Digital mammography. Right breast, cranio-caudal projection. 32 y/o patient.
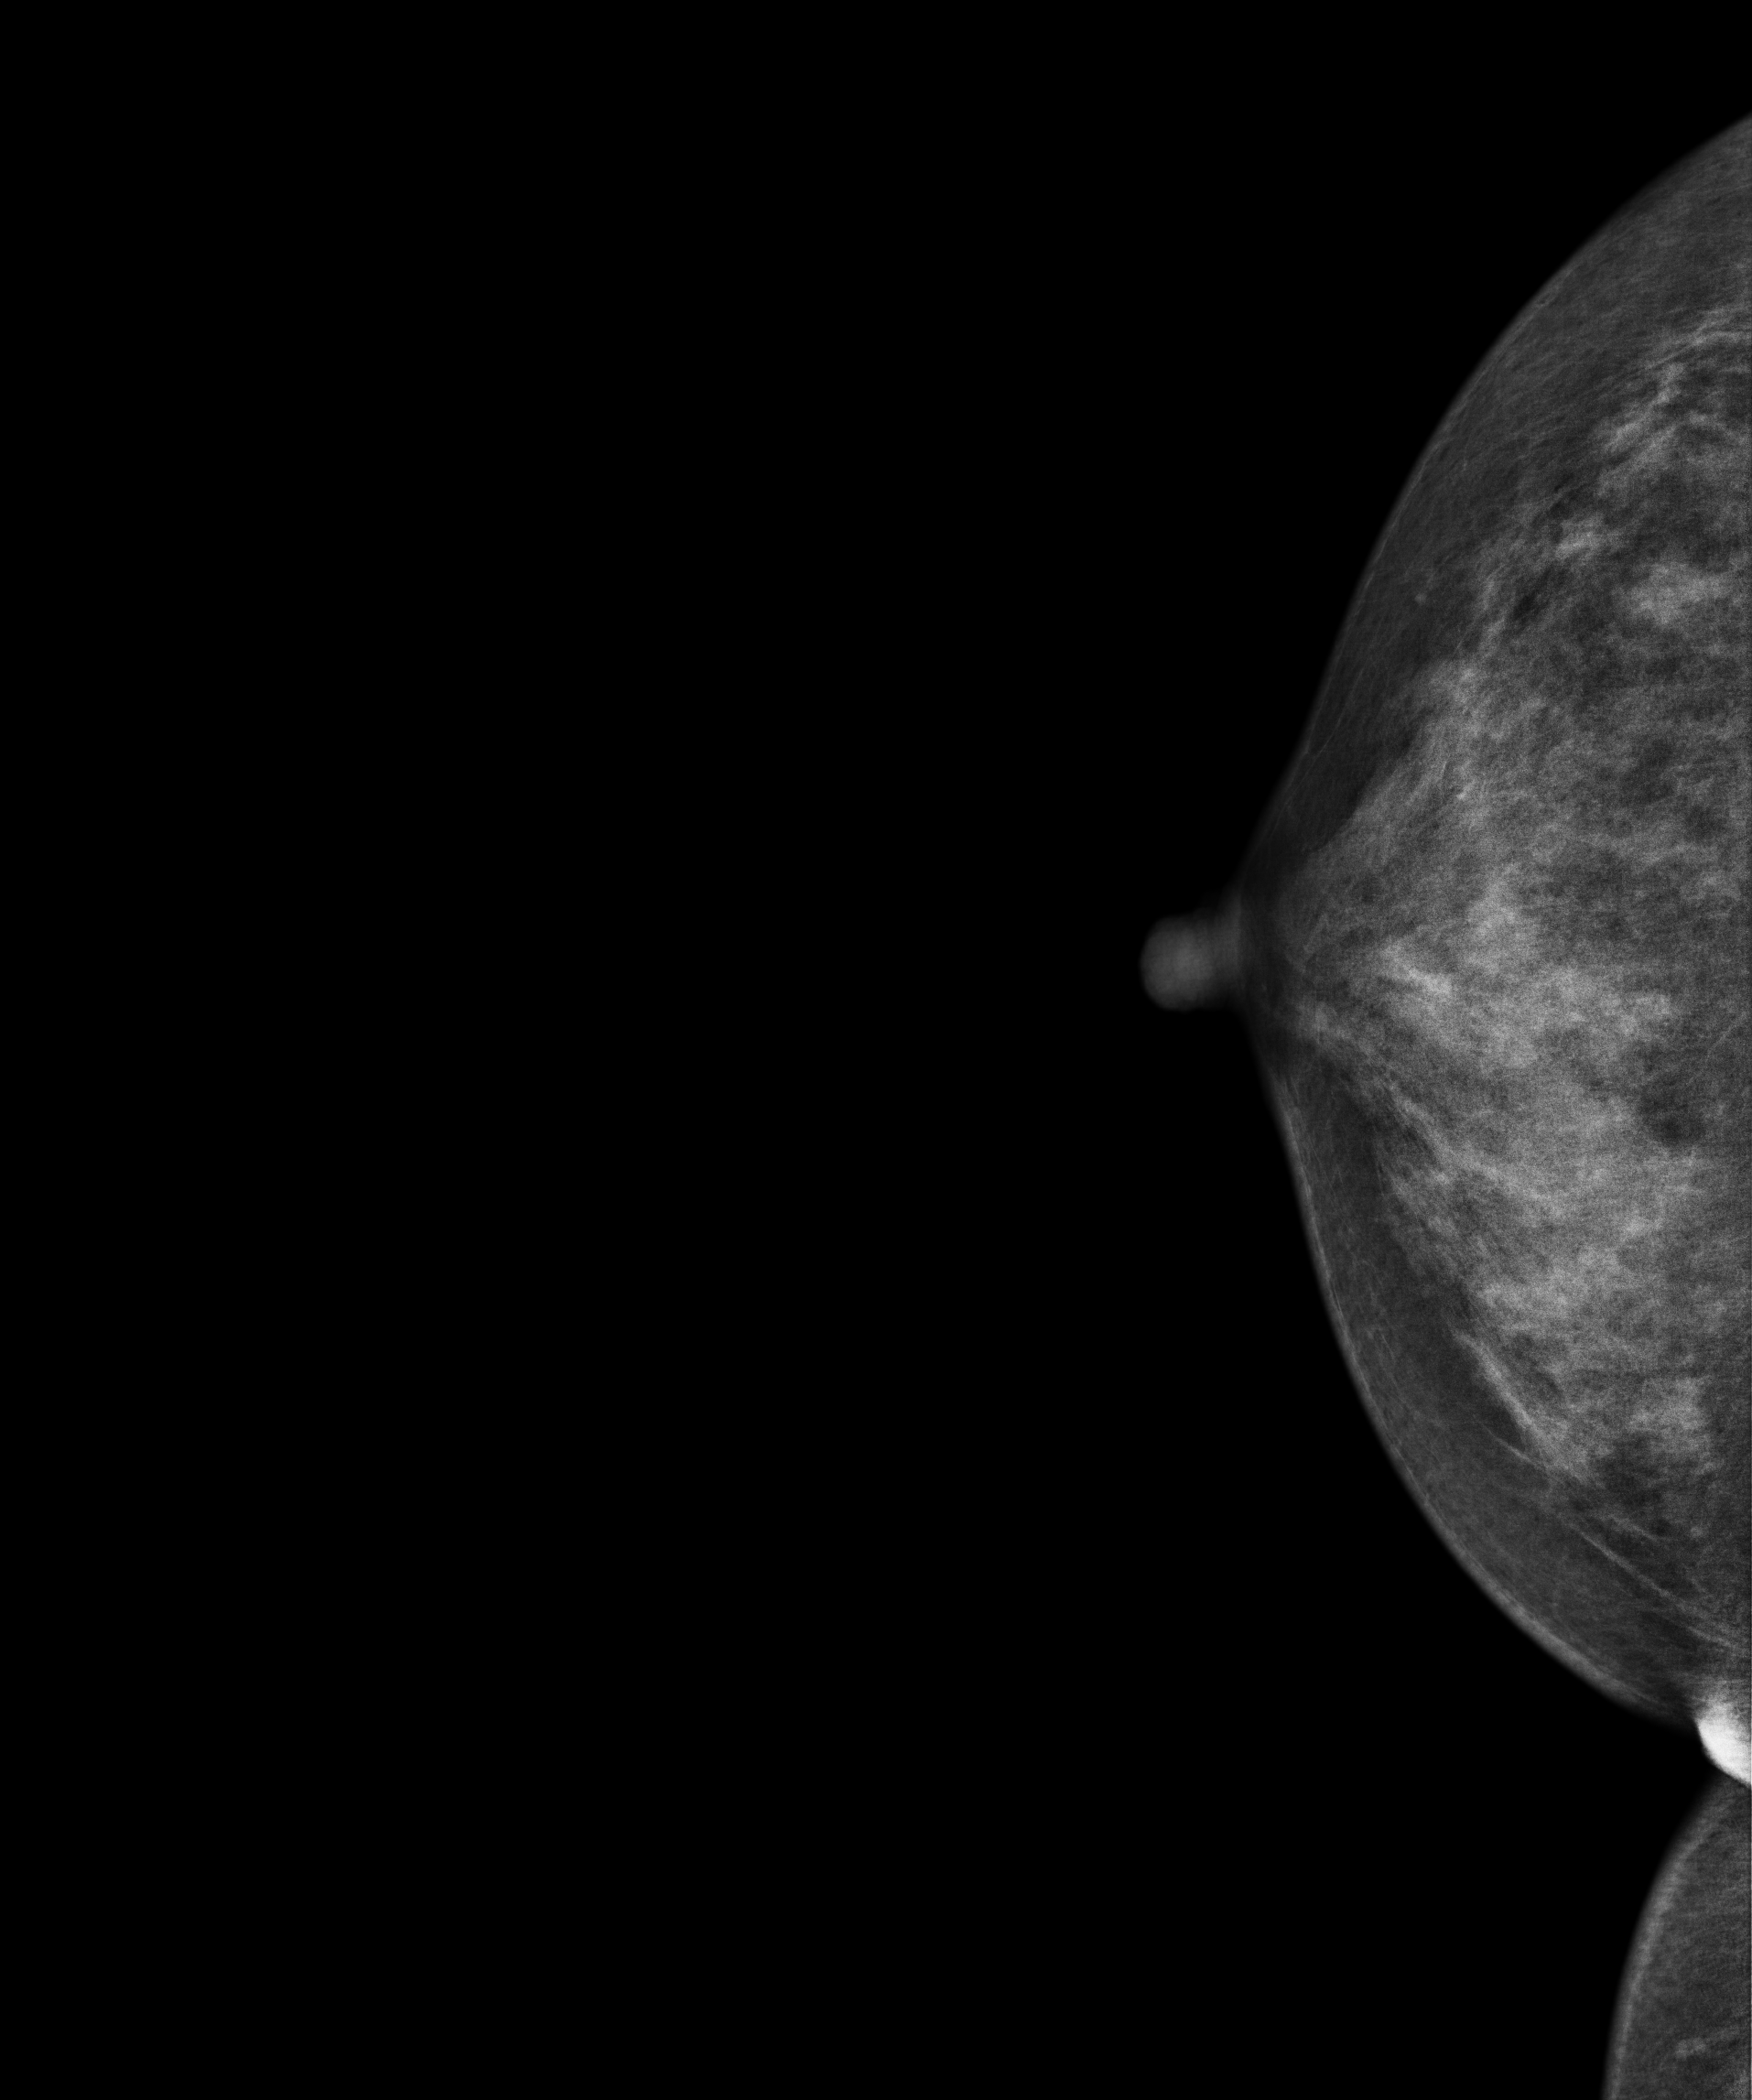
Contralateral breast — no documented abnormality on this side.